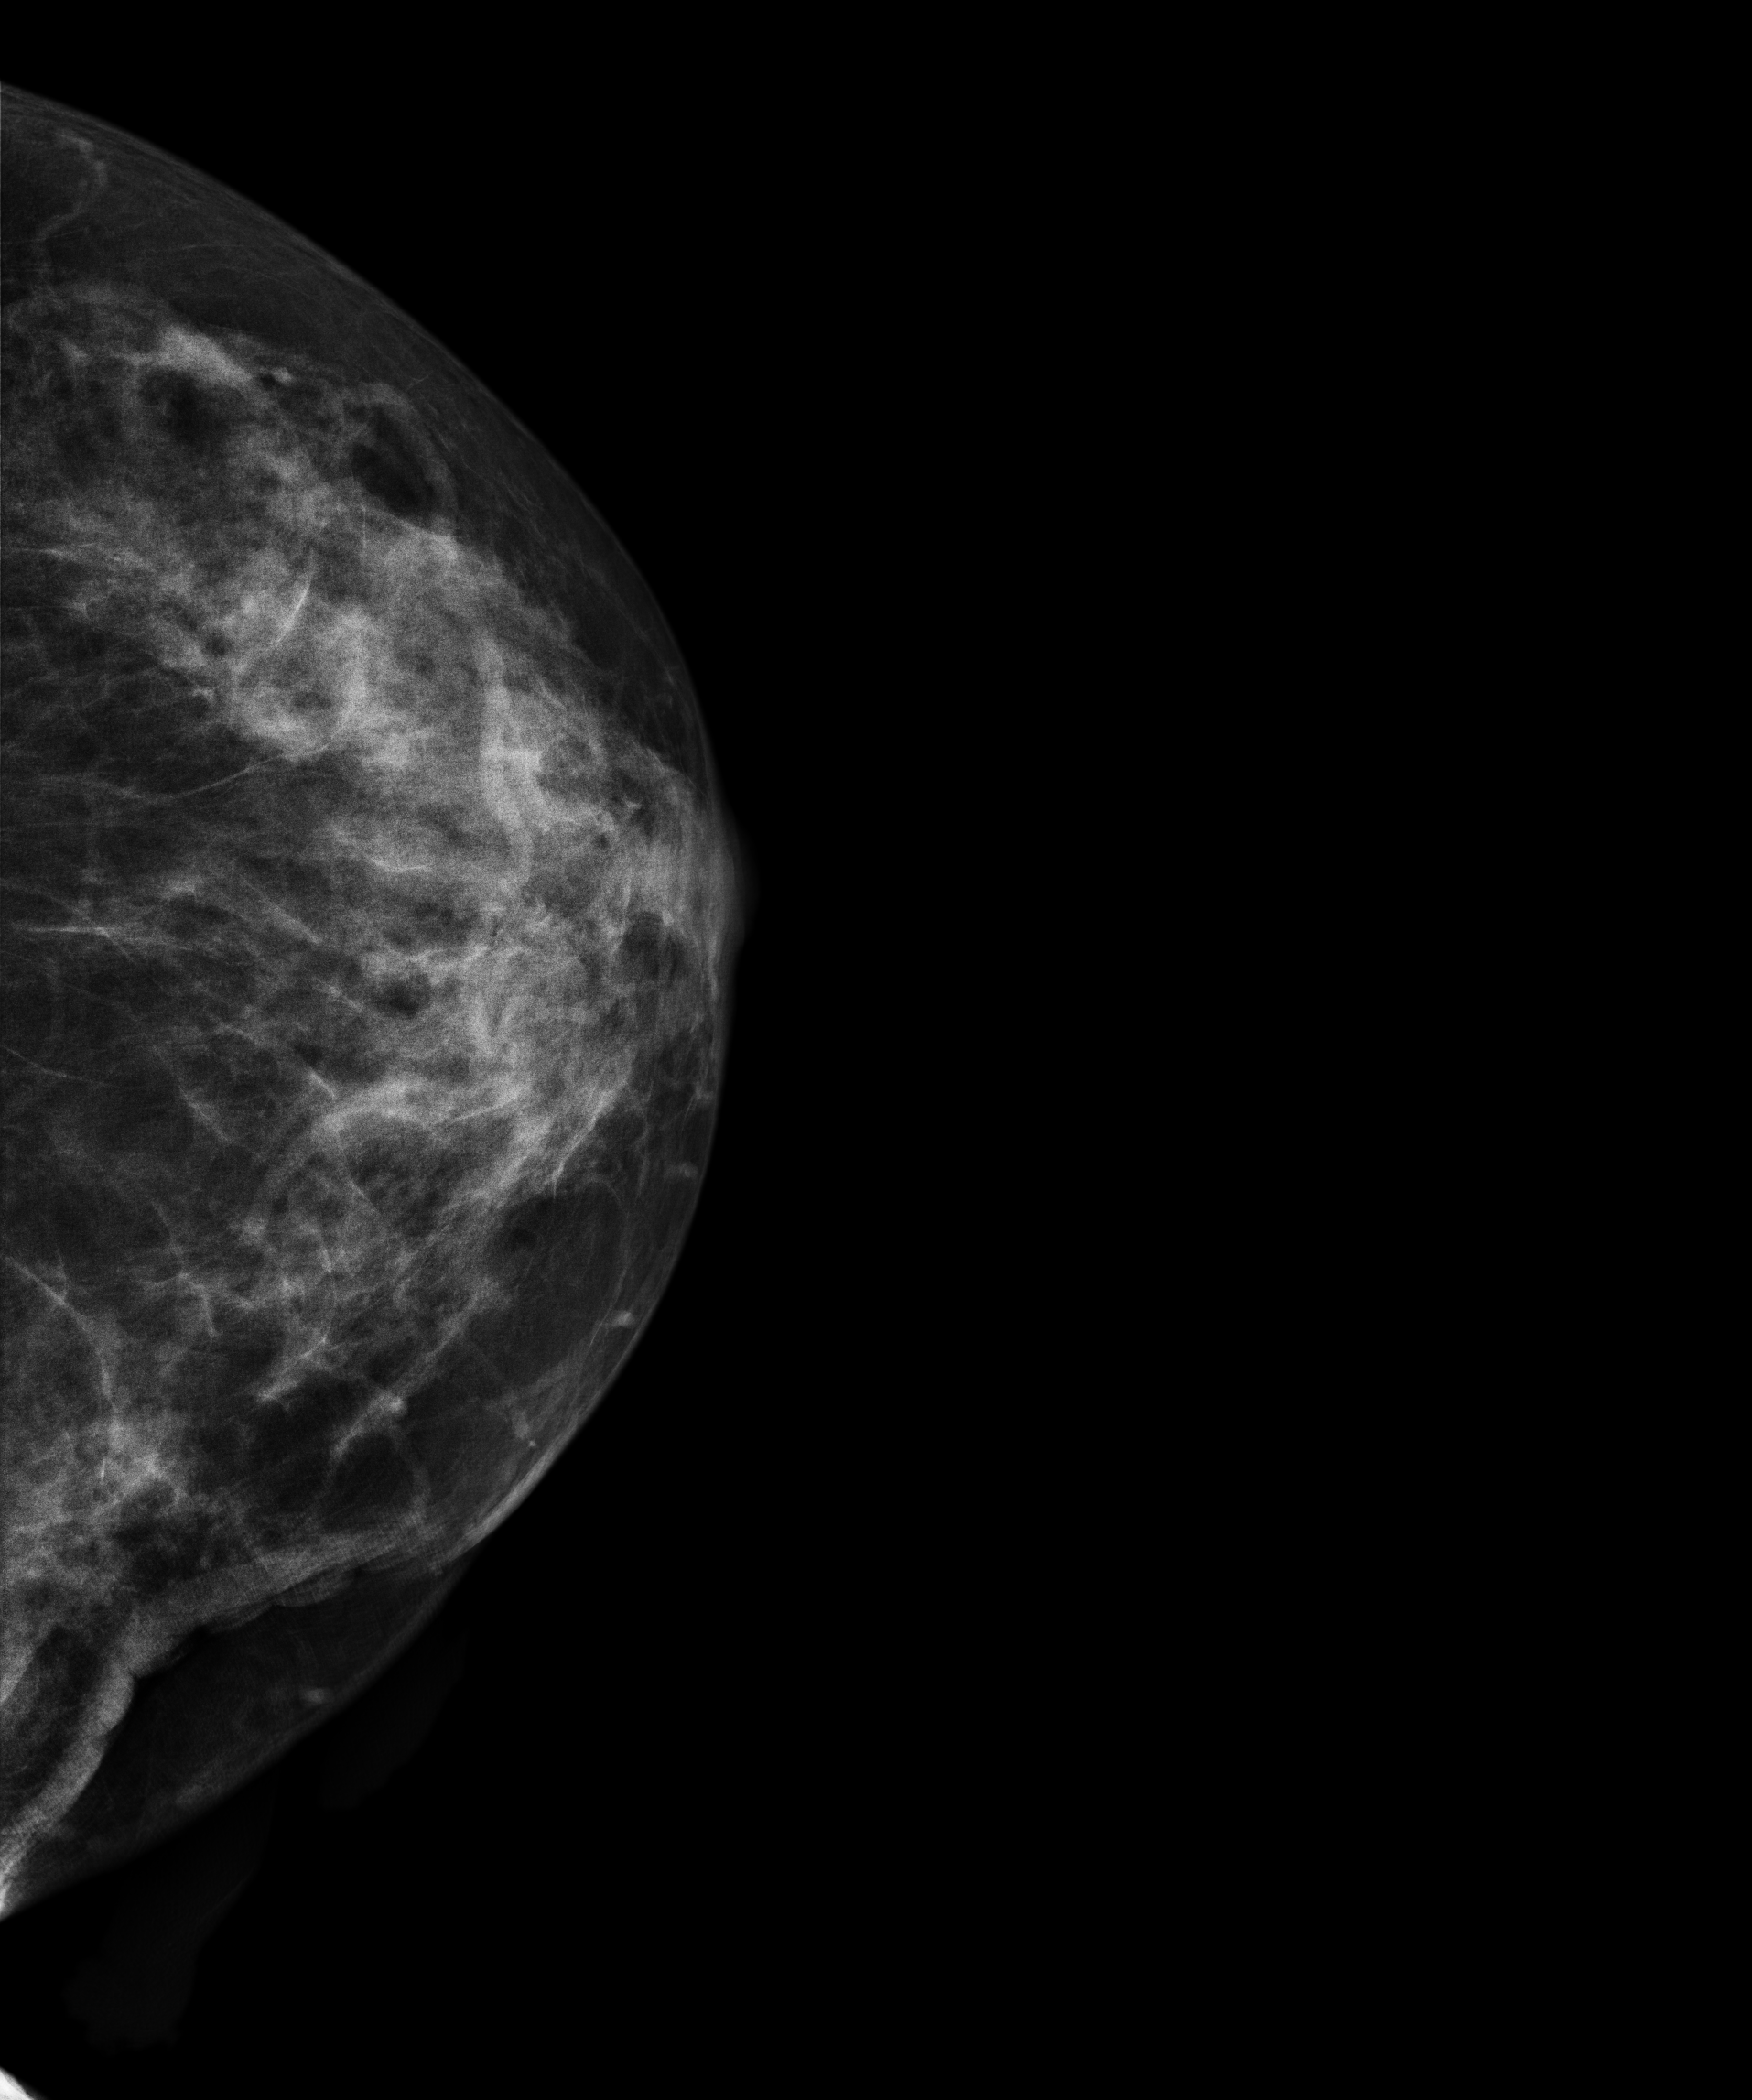
Left-breast mammogram, CC. 67 y/o patient.
This breast has a mass, histologically confirmed malignant. Molecular subtype: luminal A.